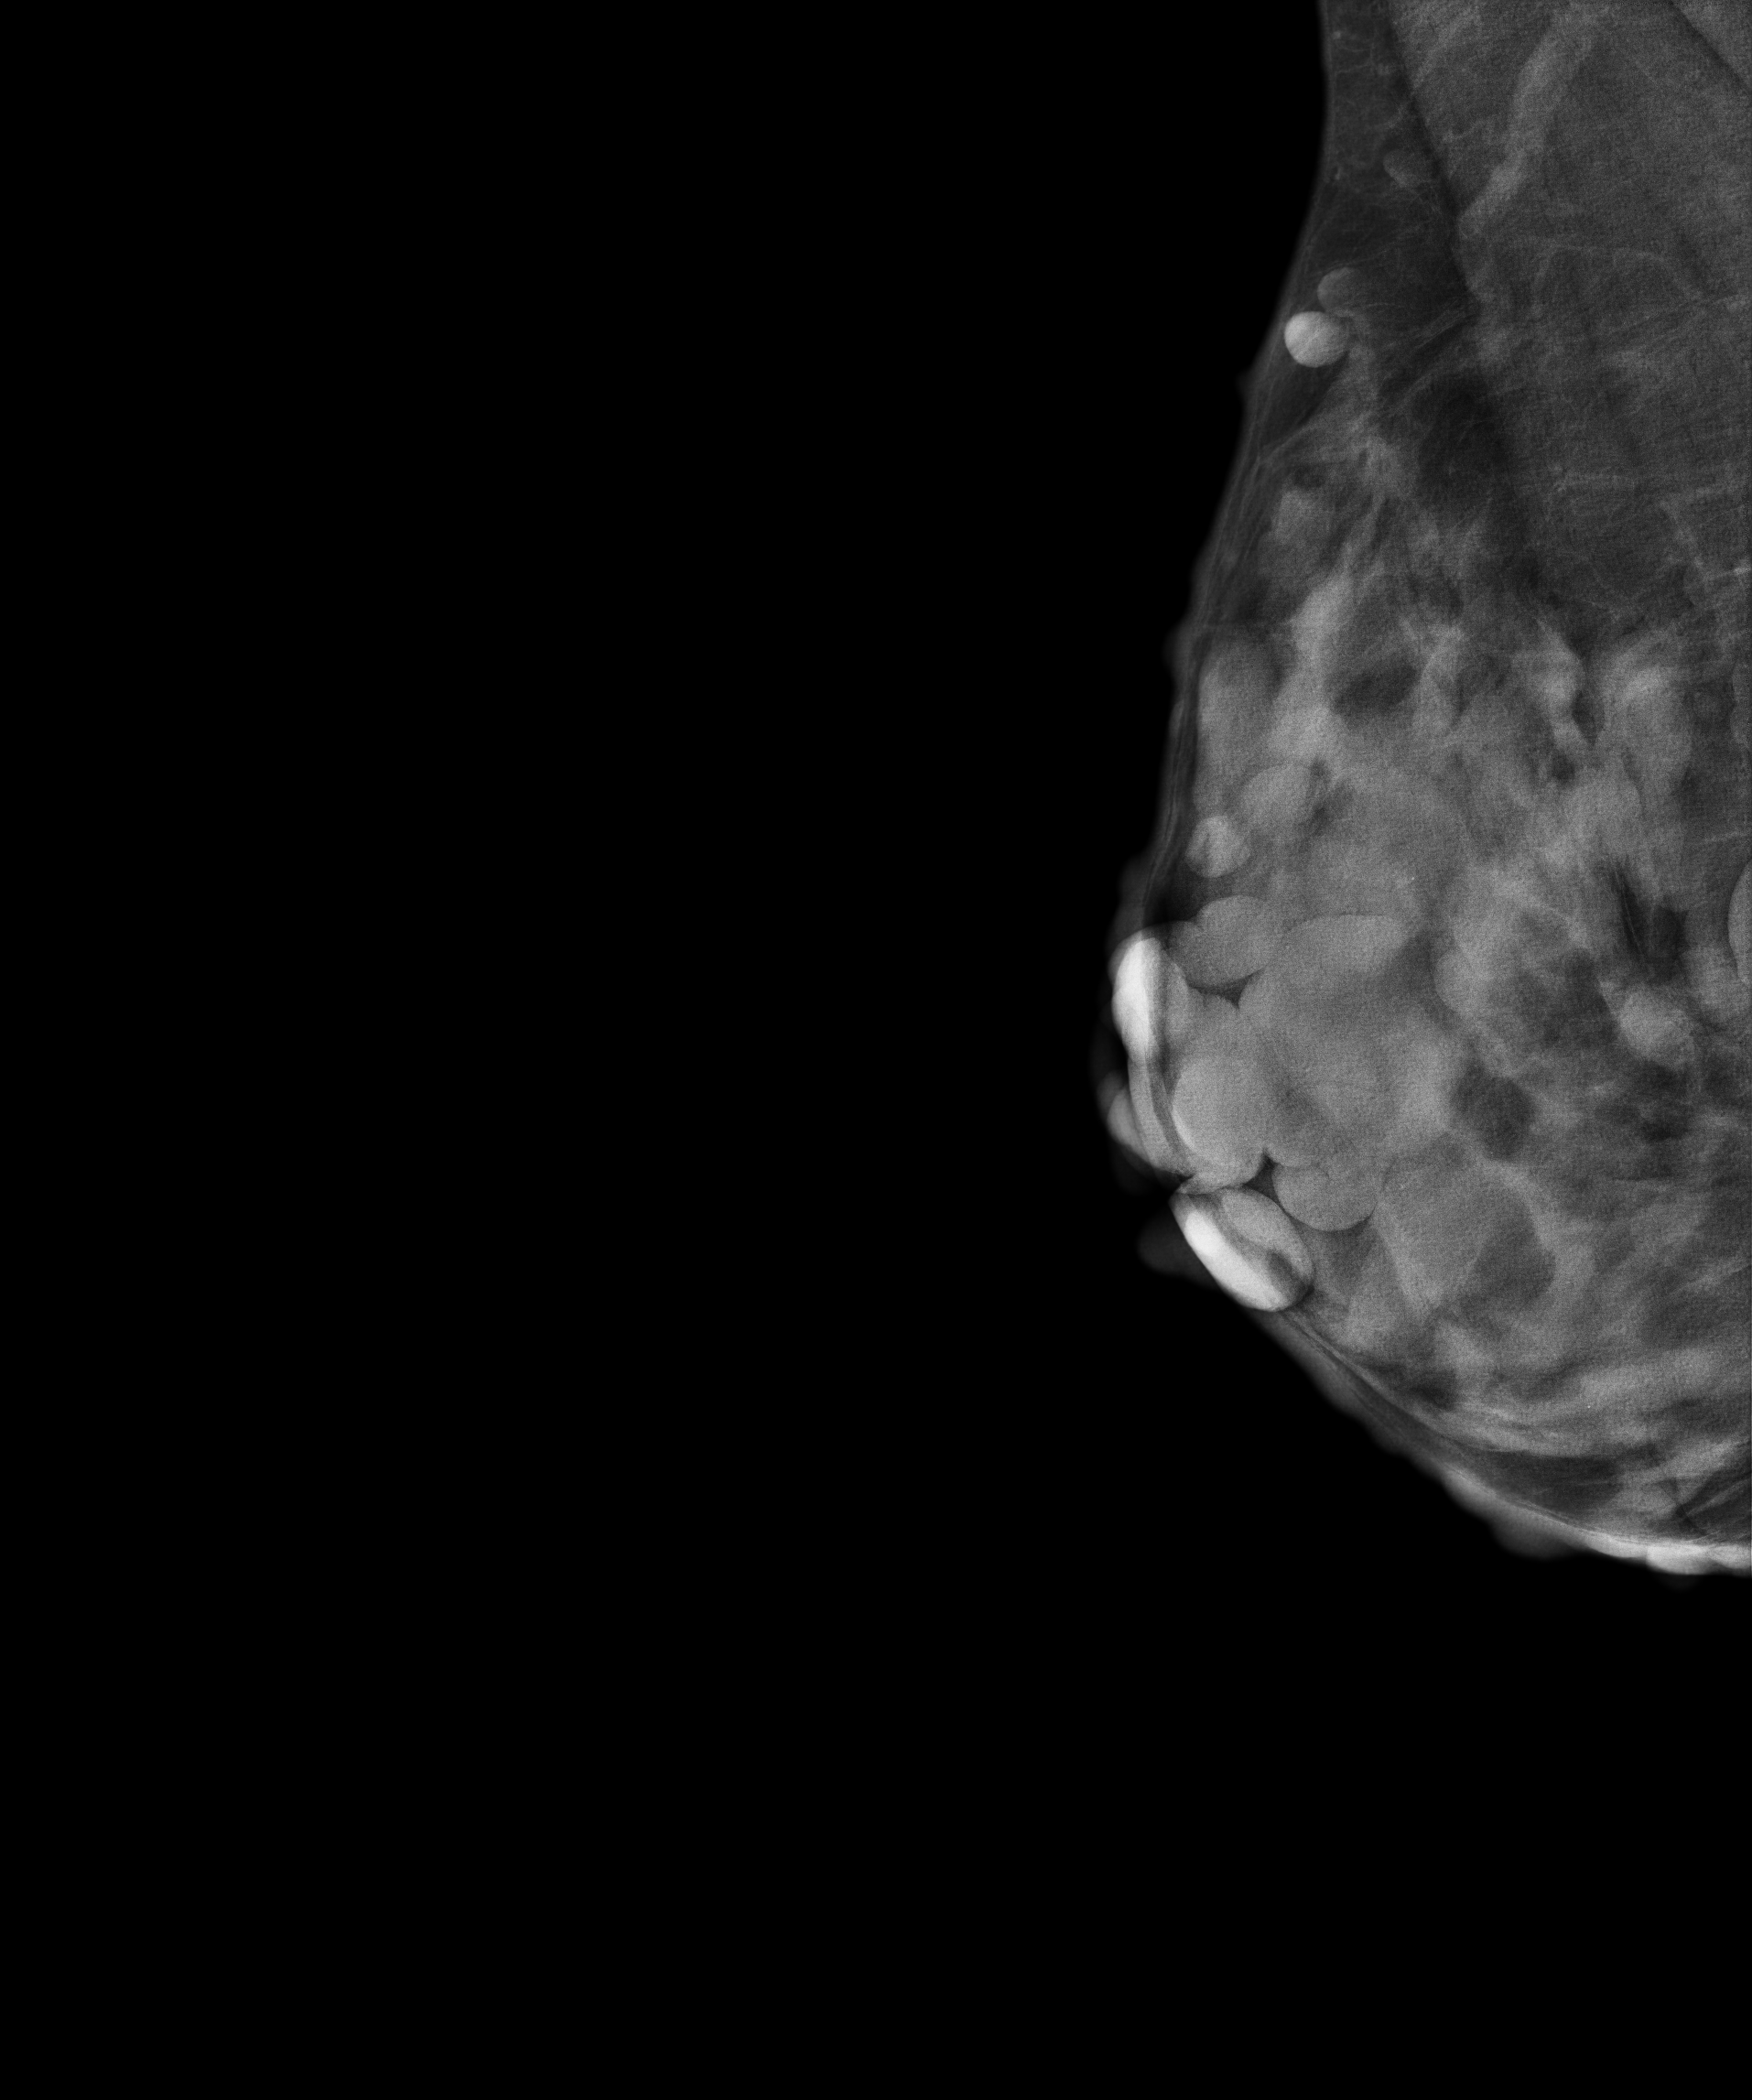
Mammogram, right breast, medio-lateral oblique view. Patient age 47.
Contralateral breast — no documented abnormality on this side.